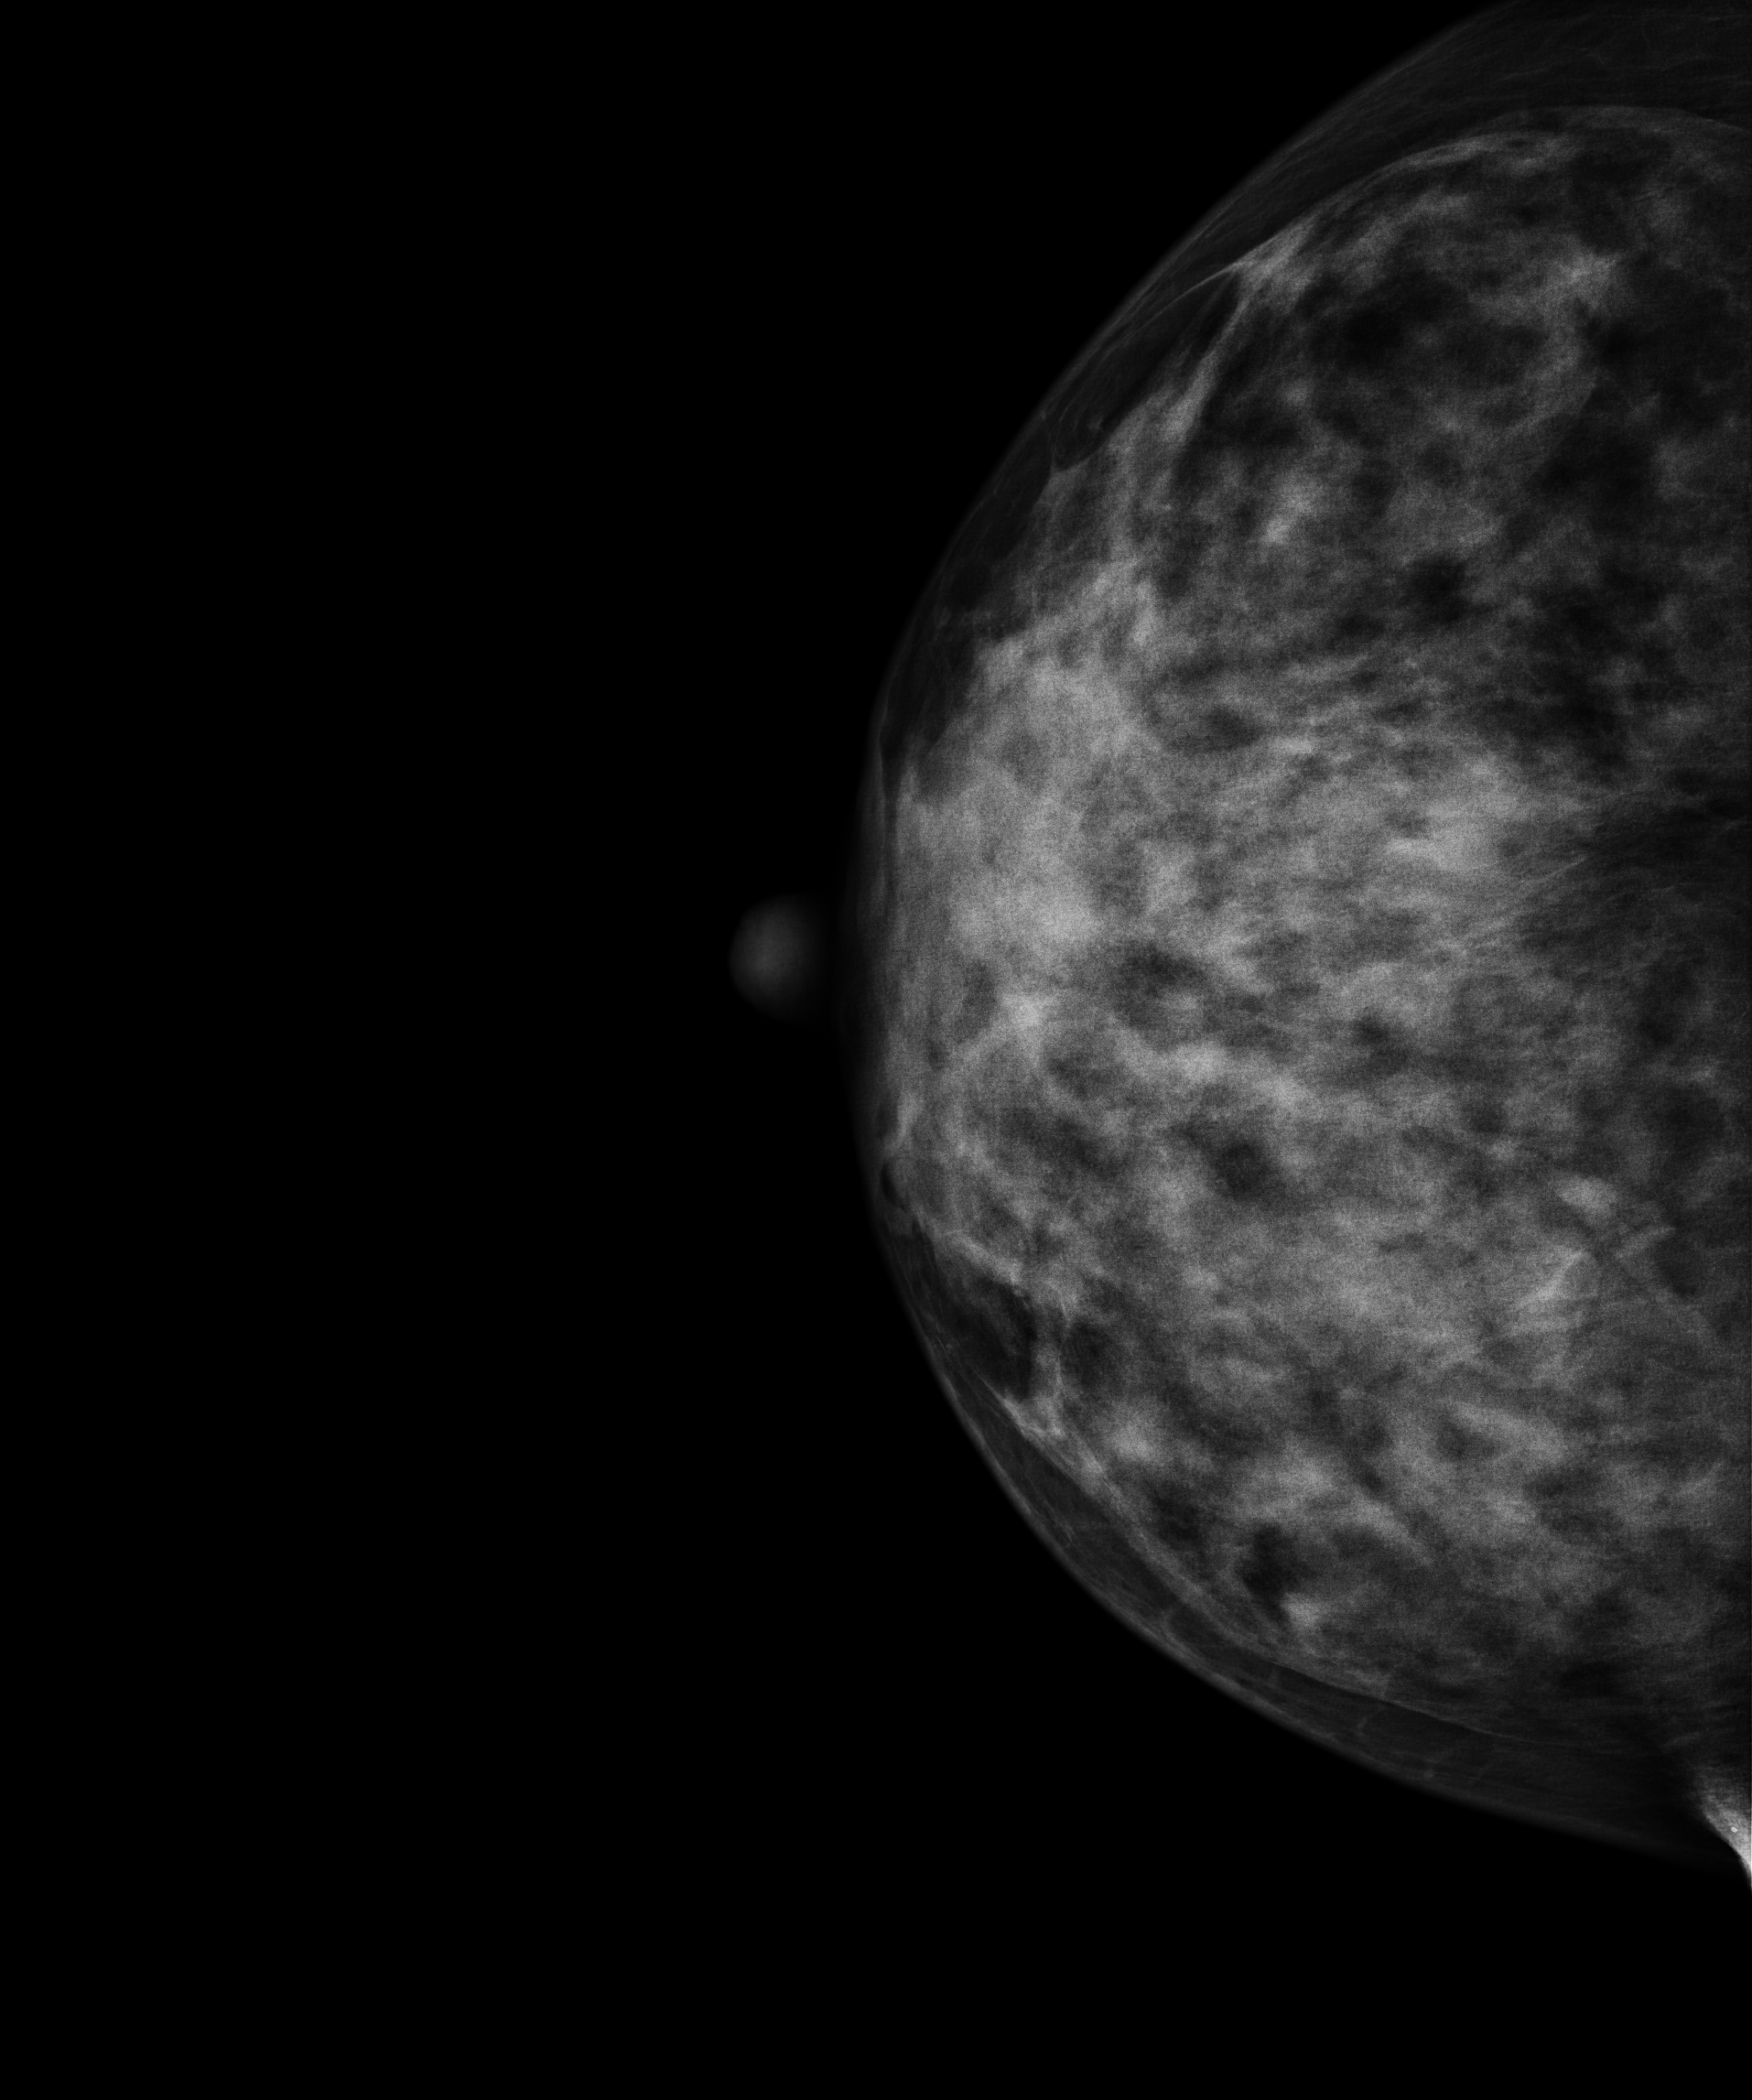
Mammogram — right CC. 34-year-old patient.
Contralateral breast — no documented abnormality on this side.